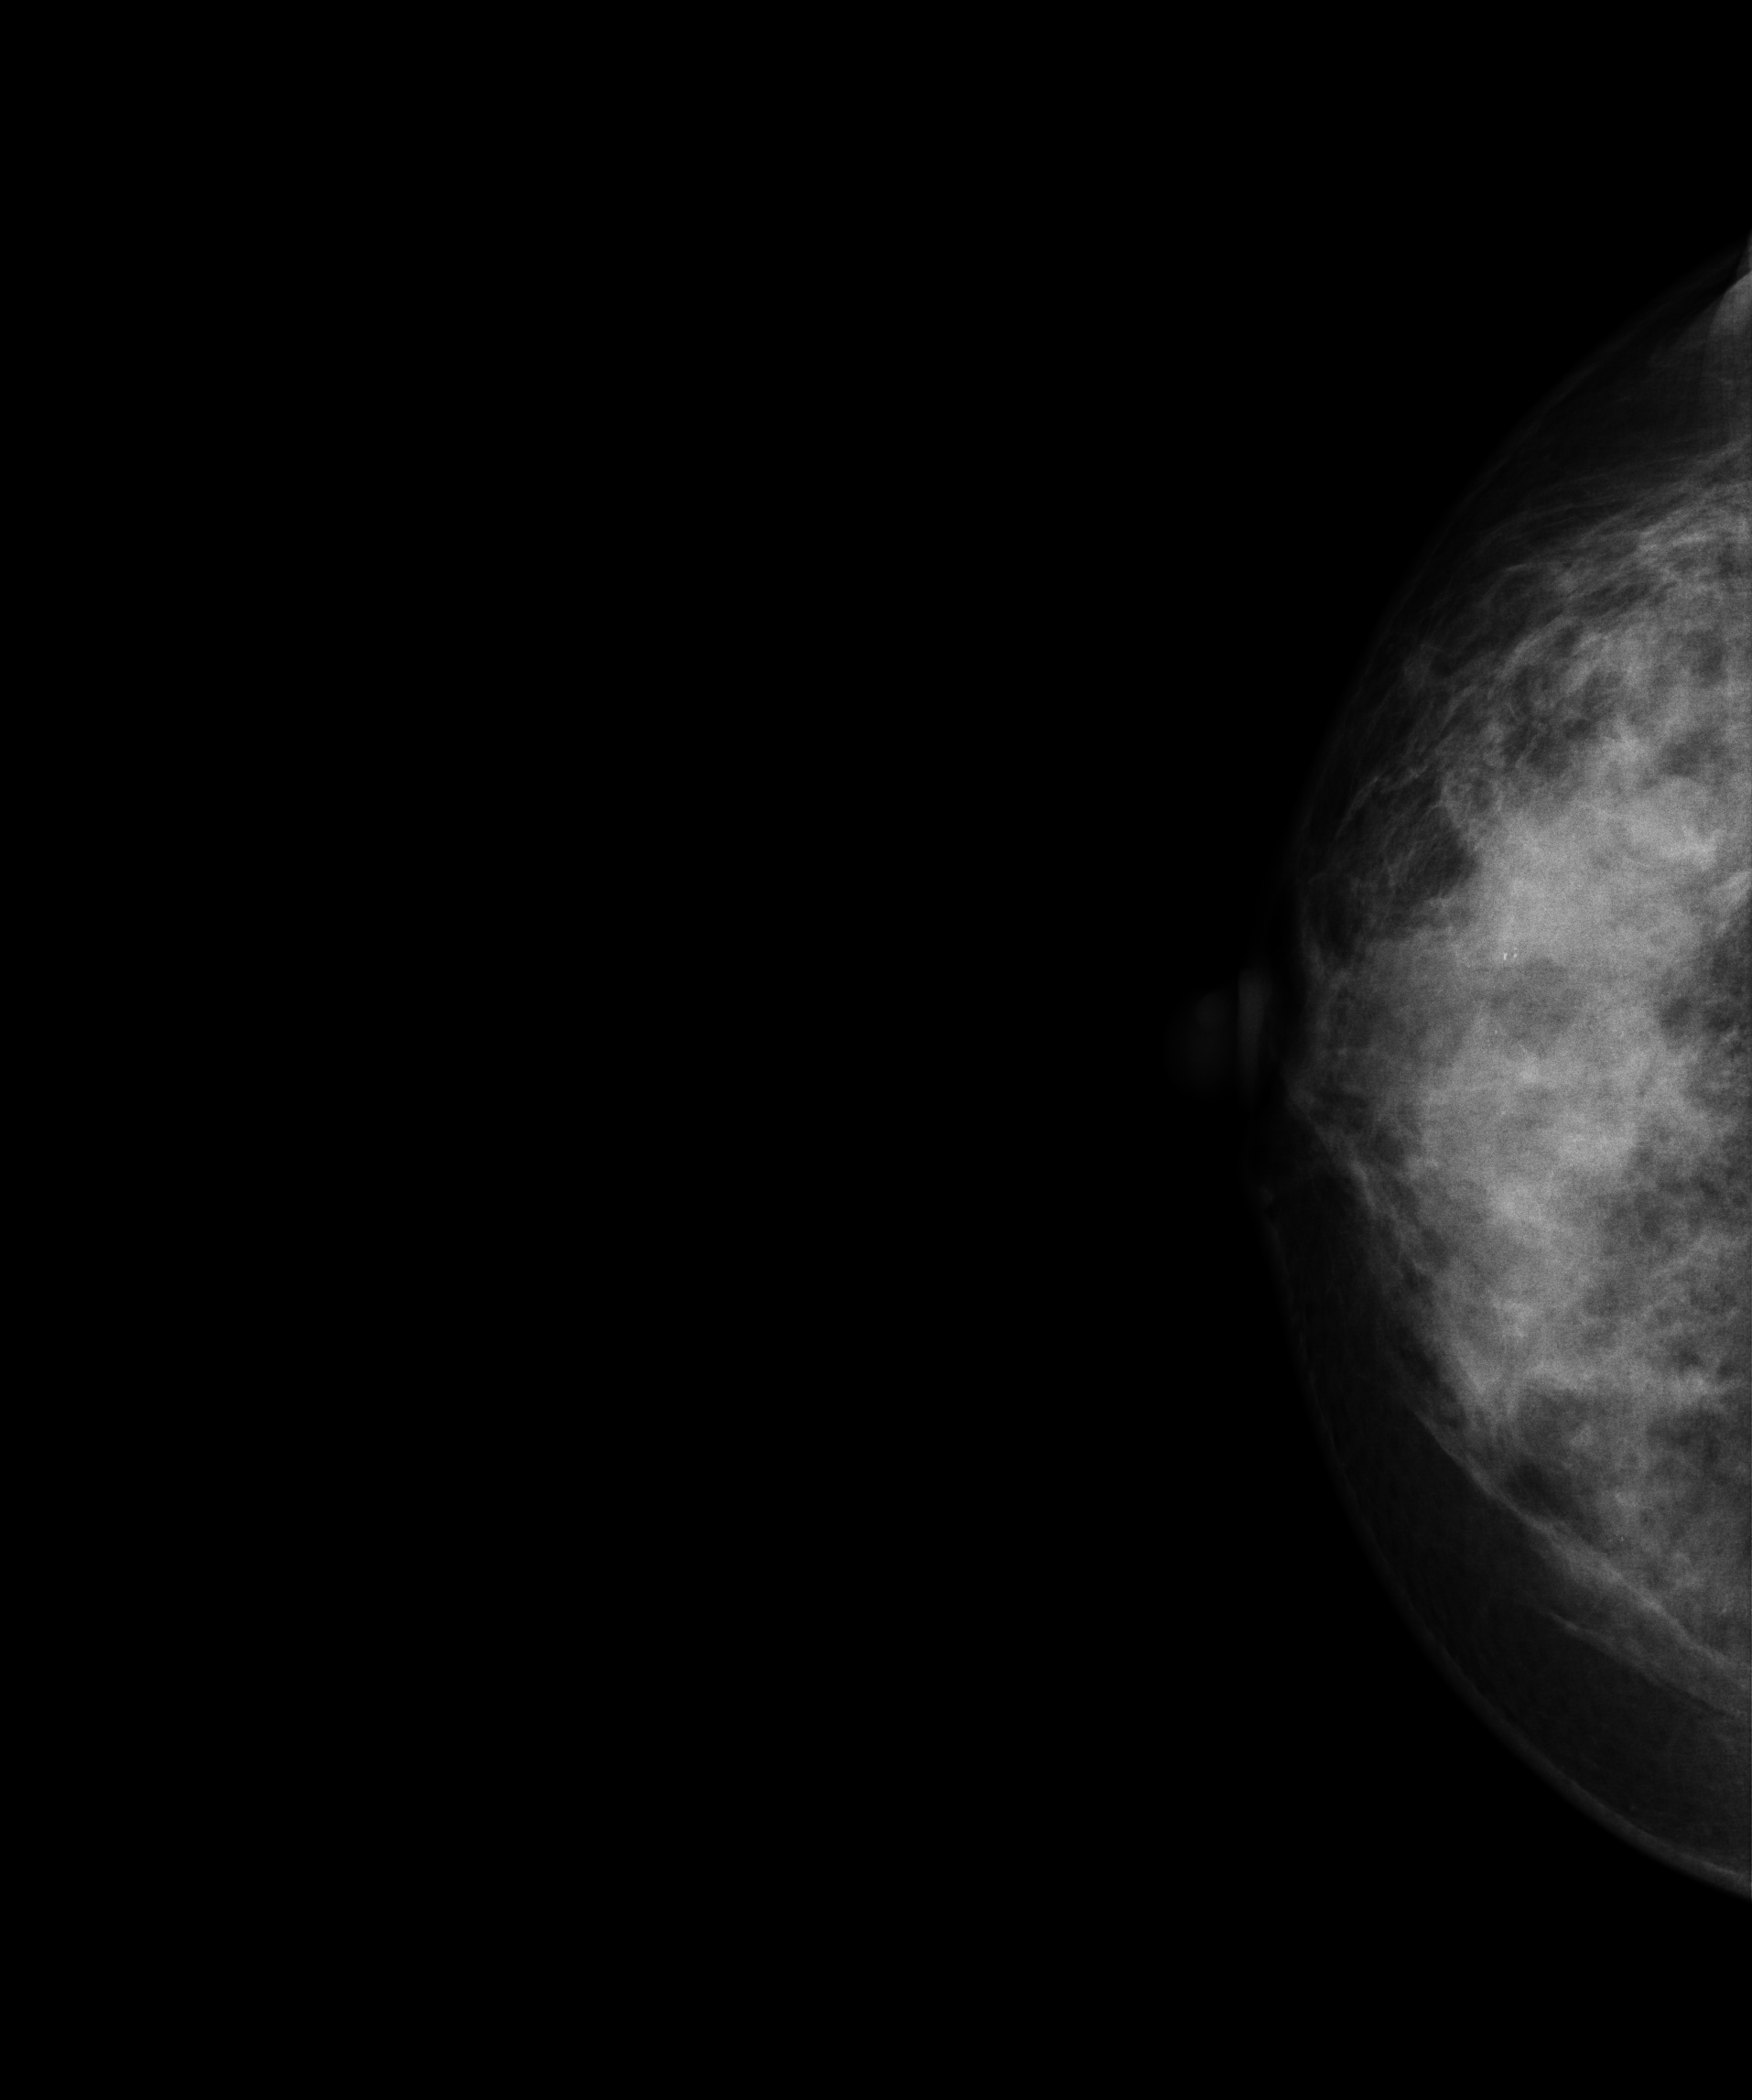
Mammogram, right breast, CC view. 40 y/o patient.
This breast has a mass and calcifications, biopsy-confirmed malignant. Molecular subtype: luminal B.